MLO mammogram of the right breast. Patient age 46.
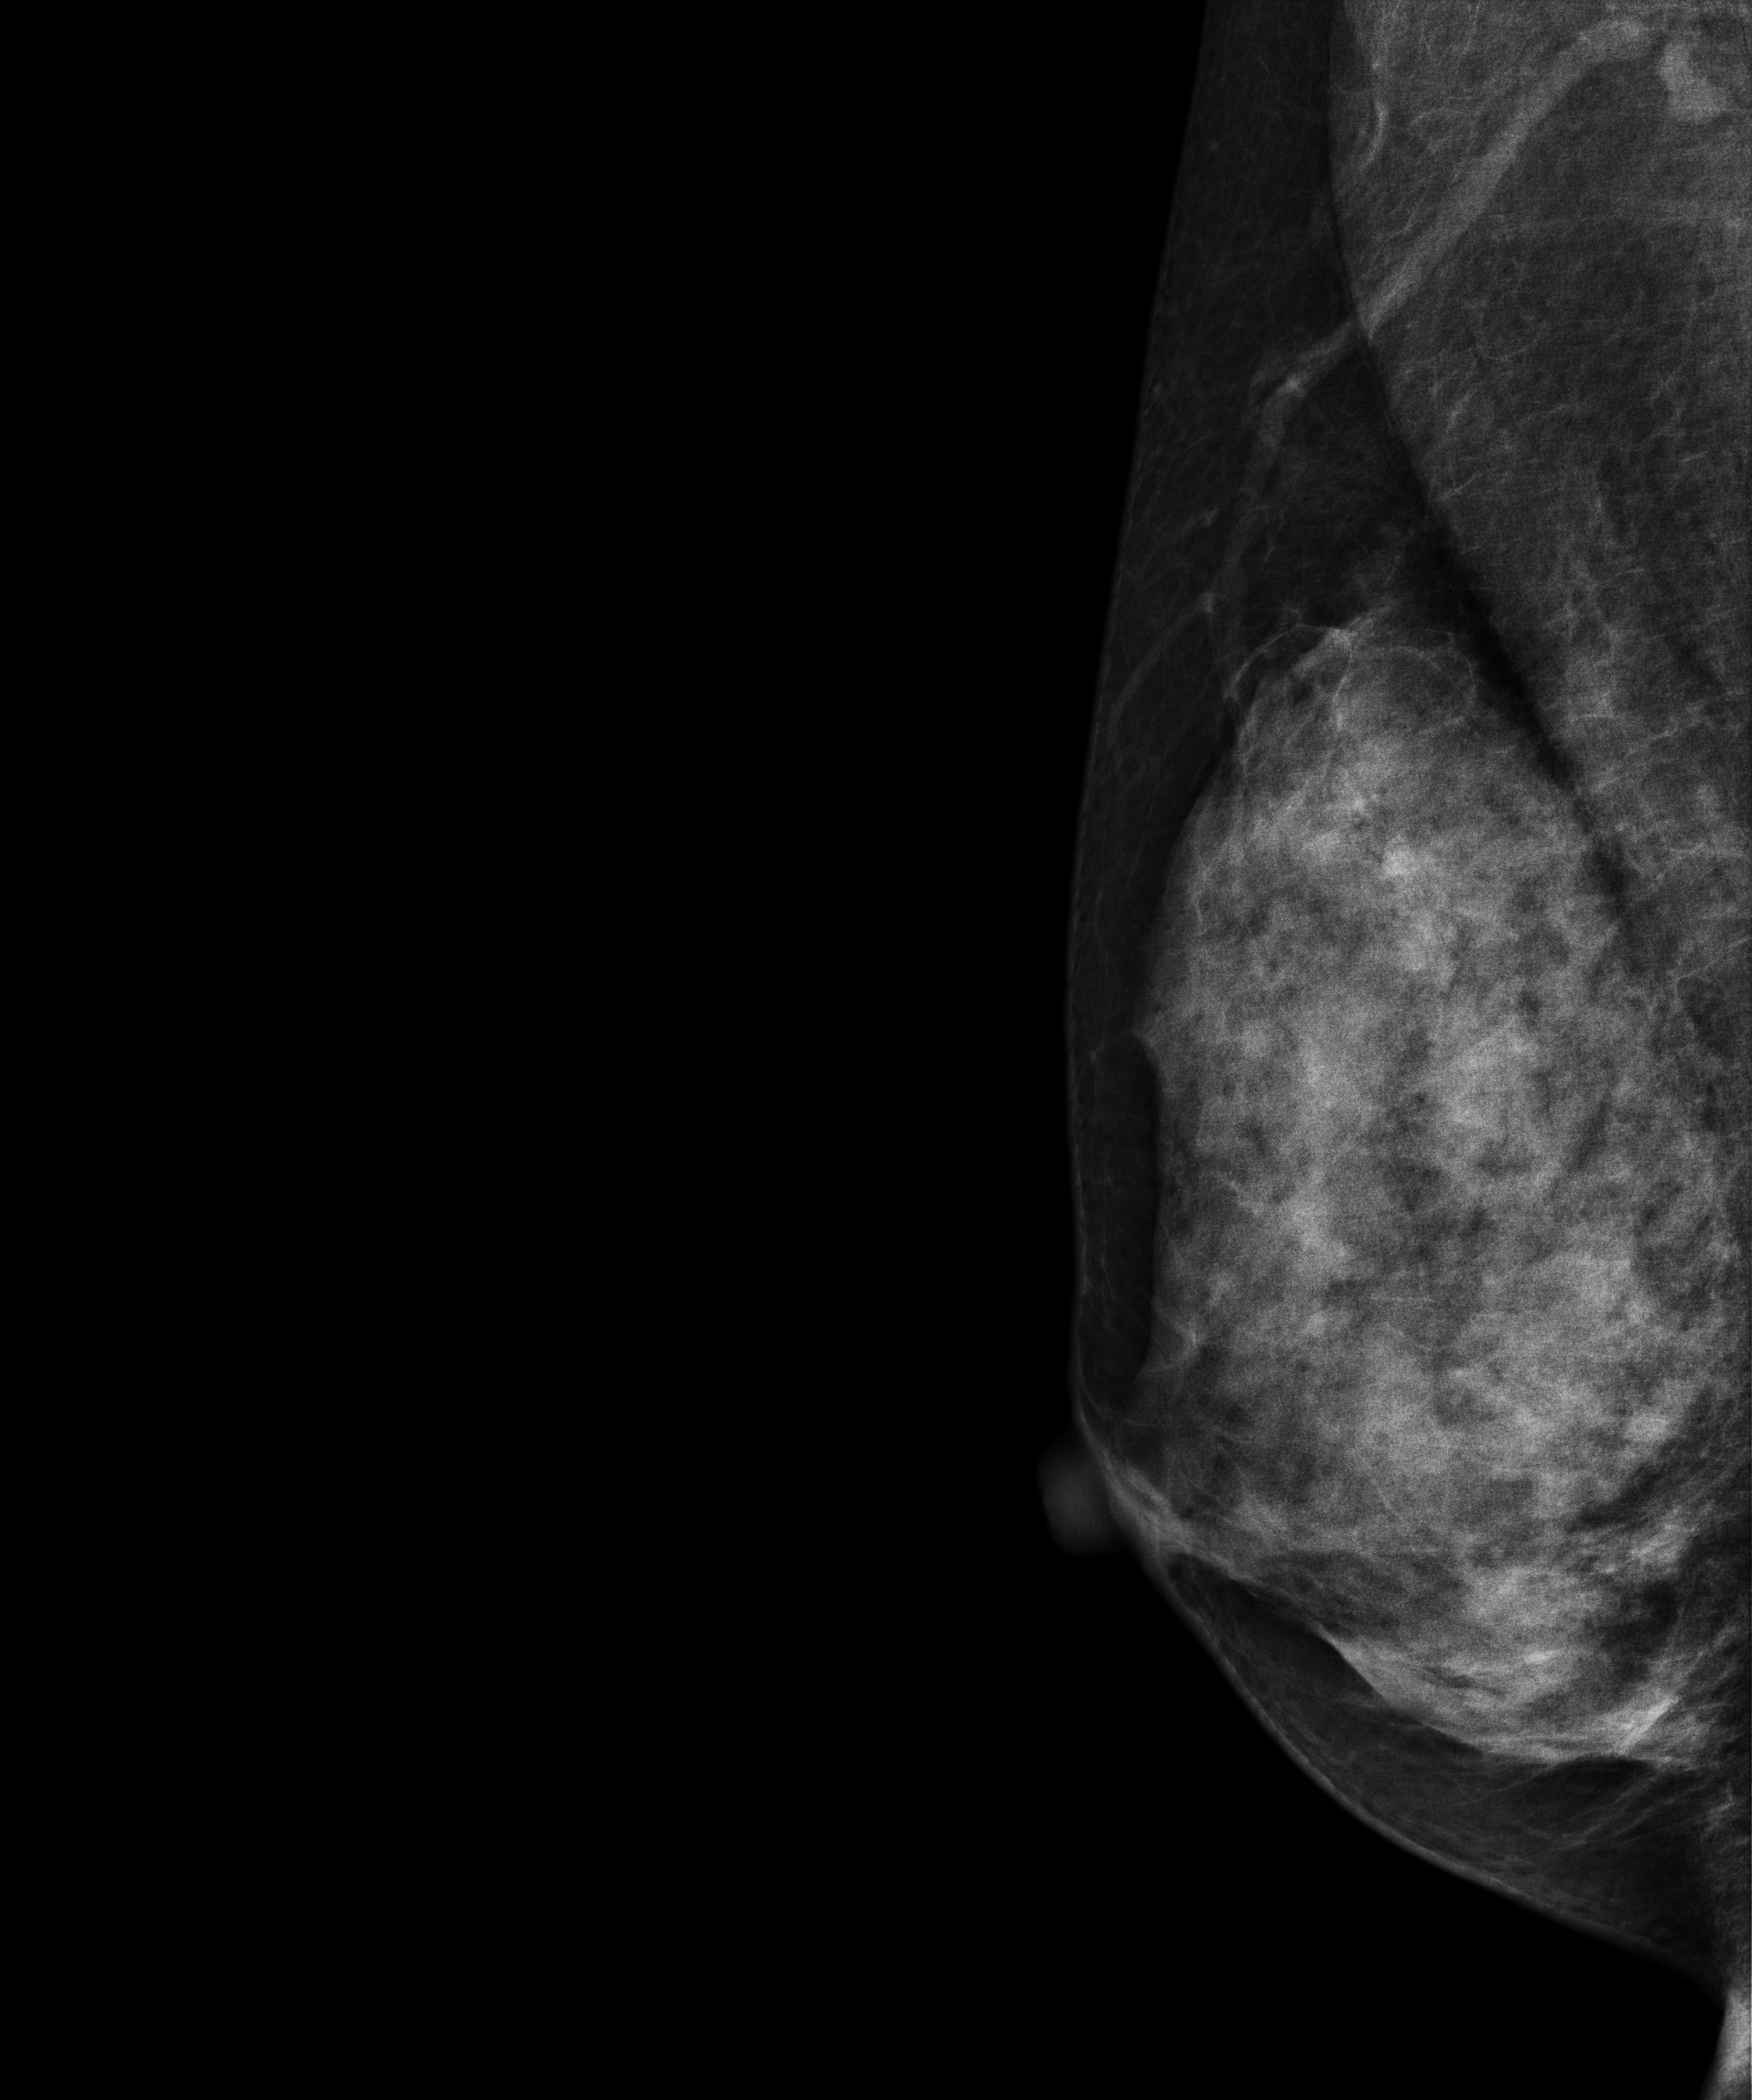
Contralateral breast — no documented abnormality on this side.